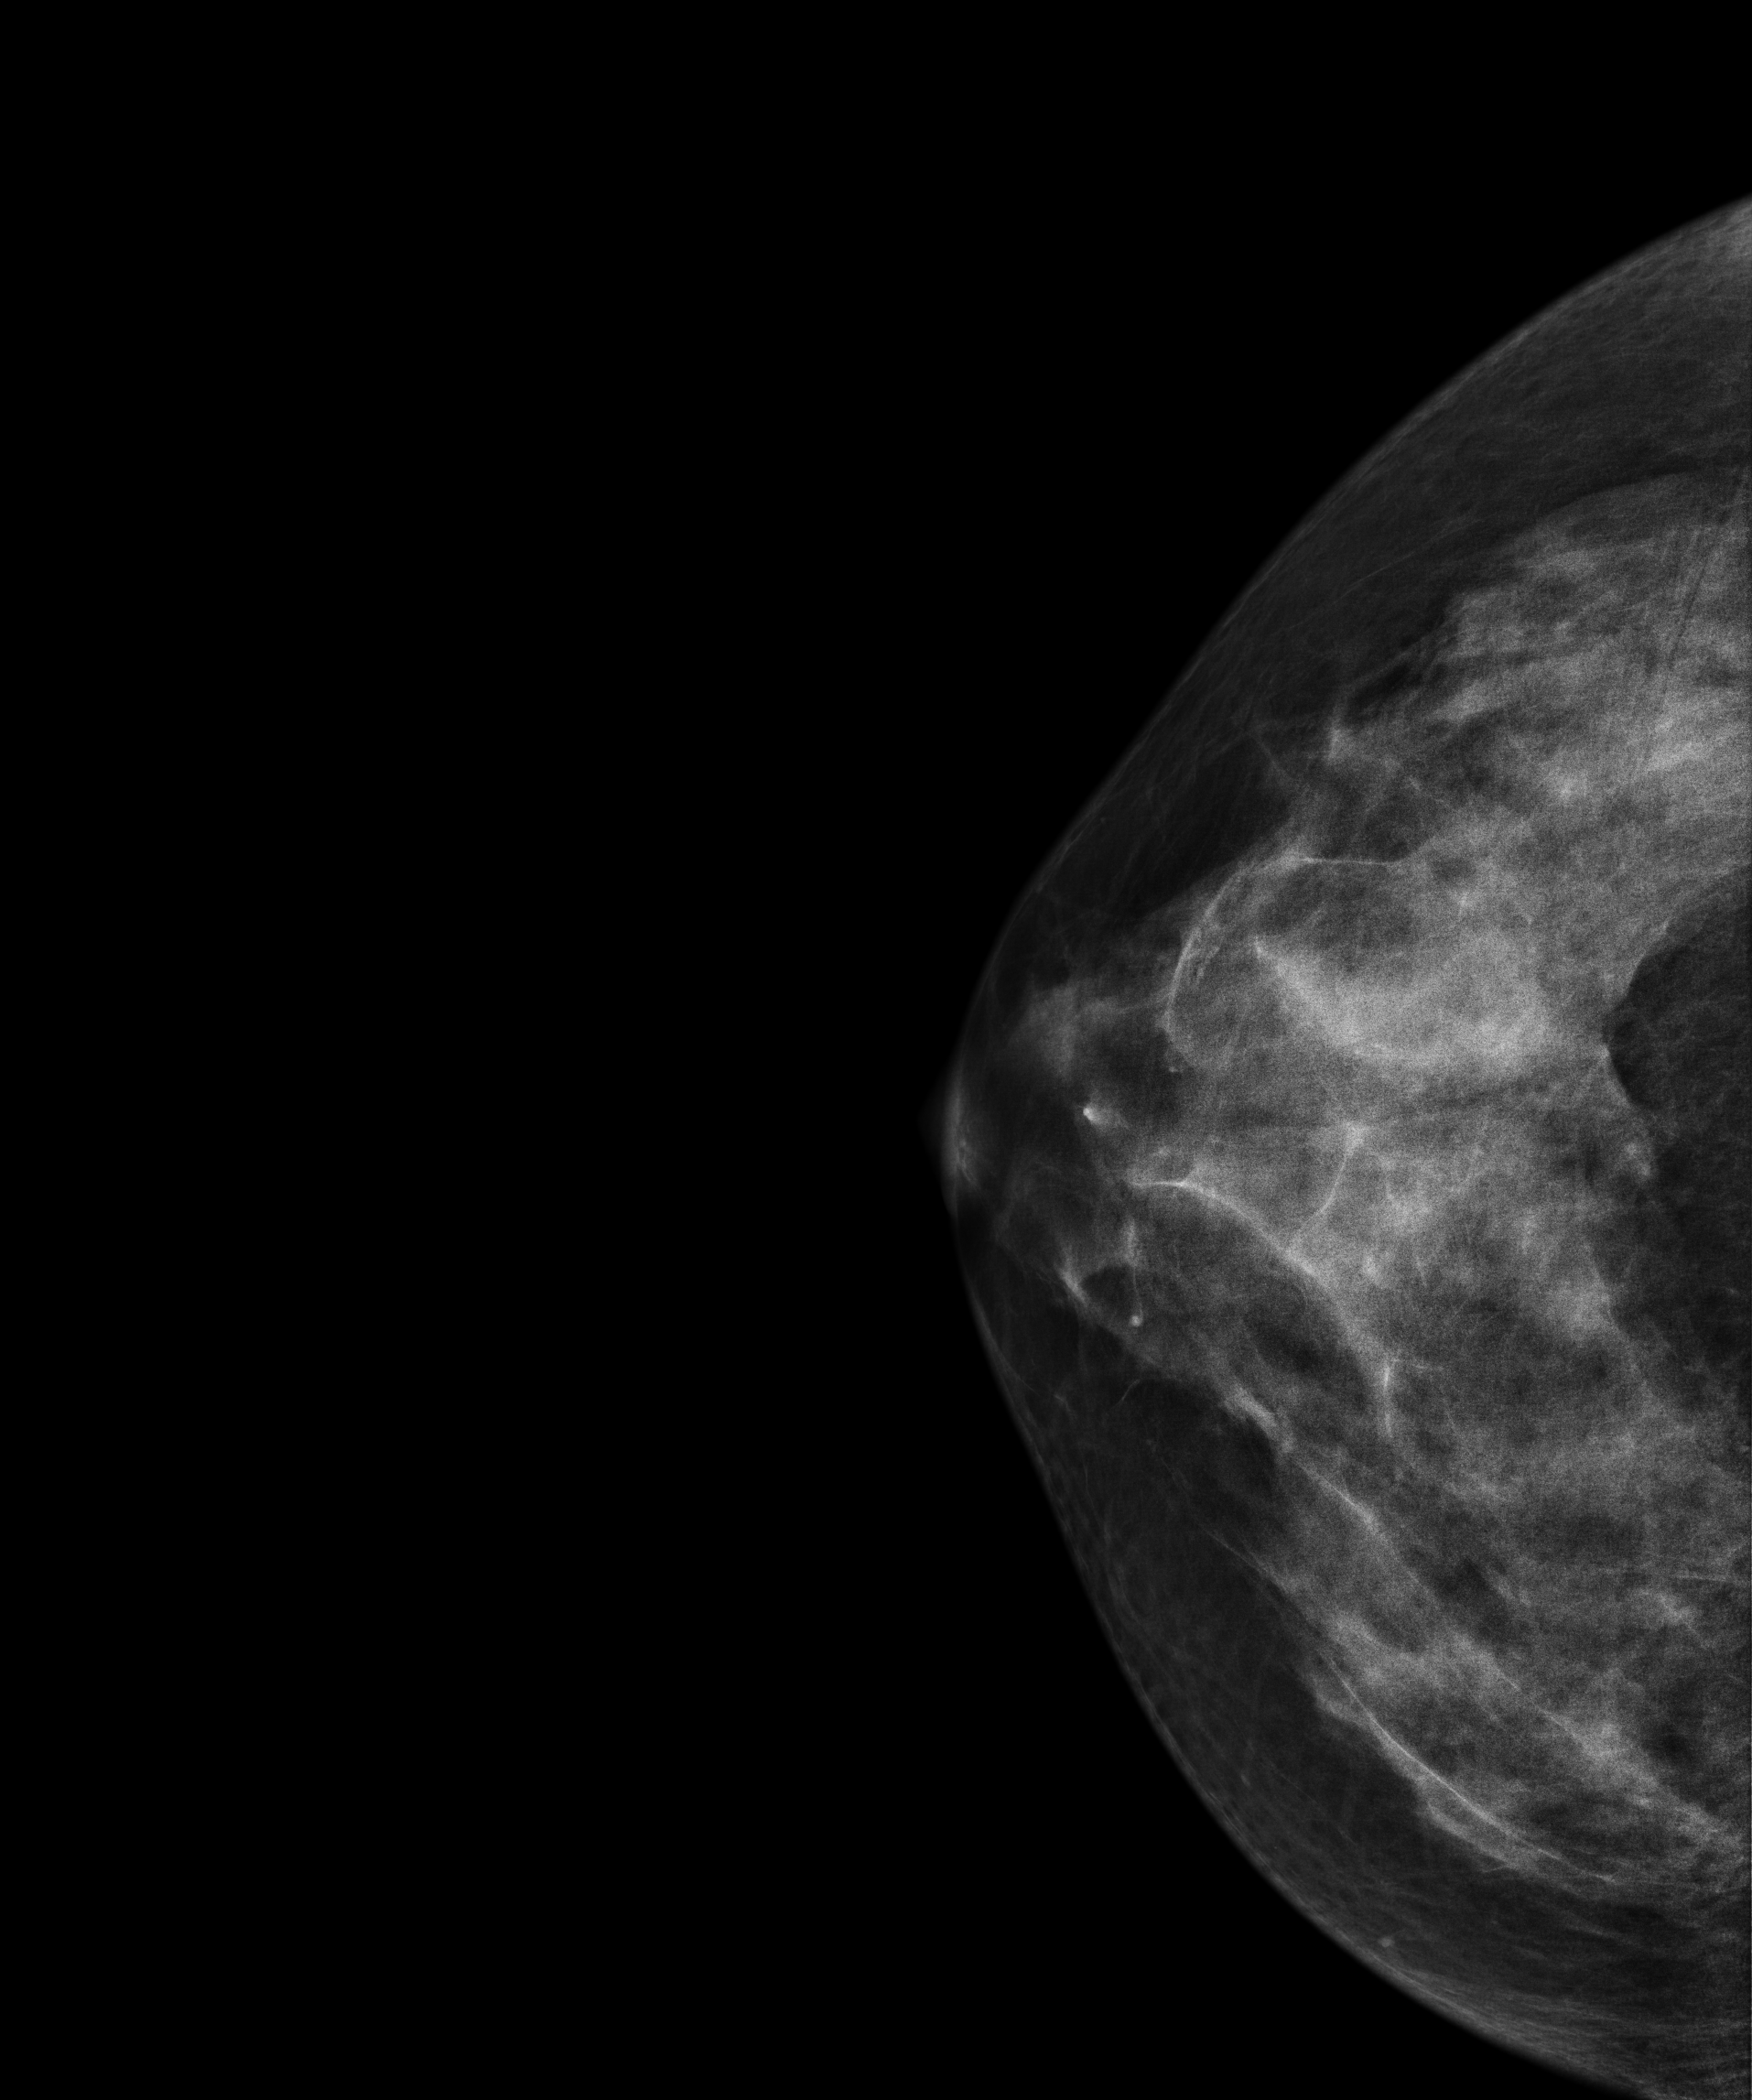
Mammogram, right breast, cranio-caudal view. 29-year-old patient.
Contralateral breast — no documented abnormality on this side.